Digital mammography. Left breast, medio-lateral oblique projection. Patient age 45.
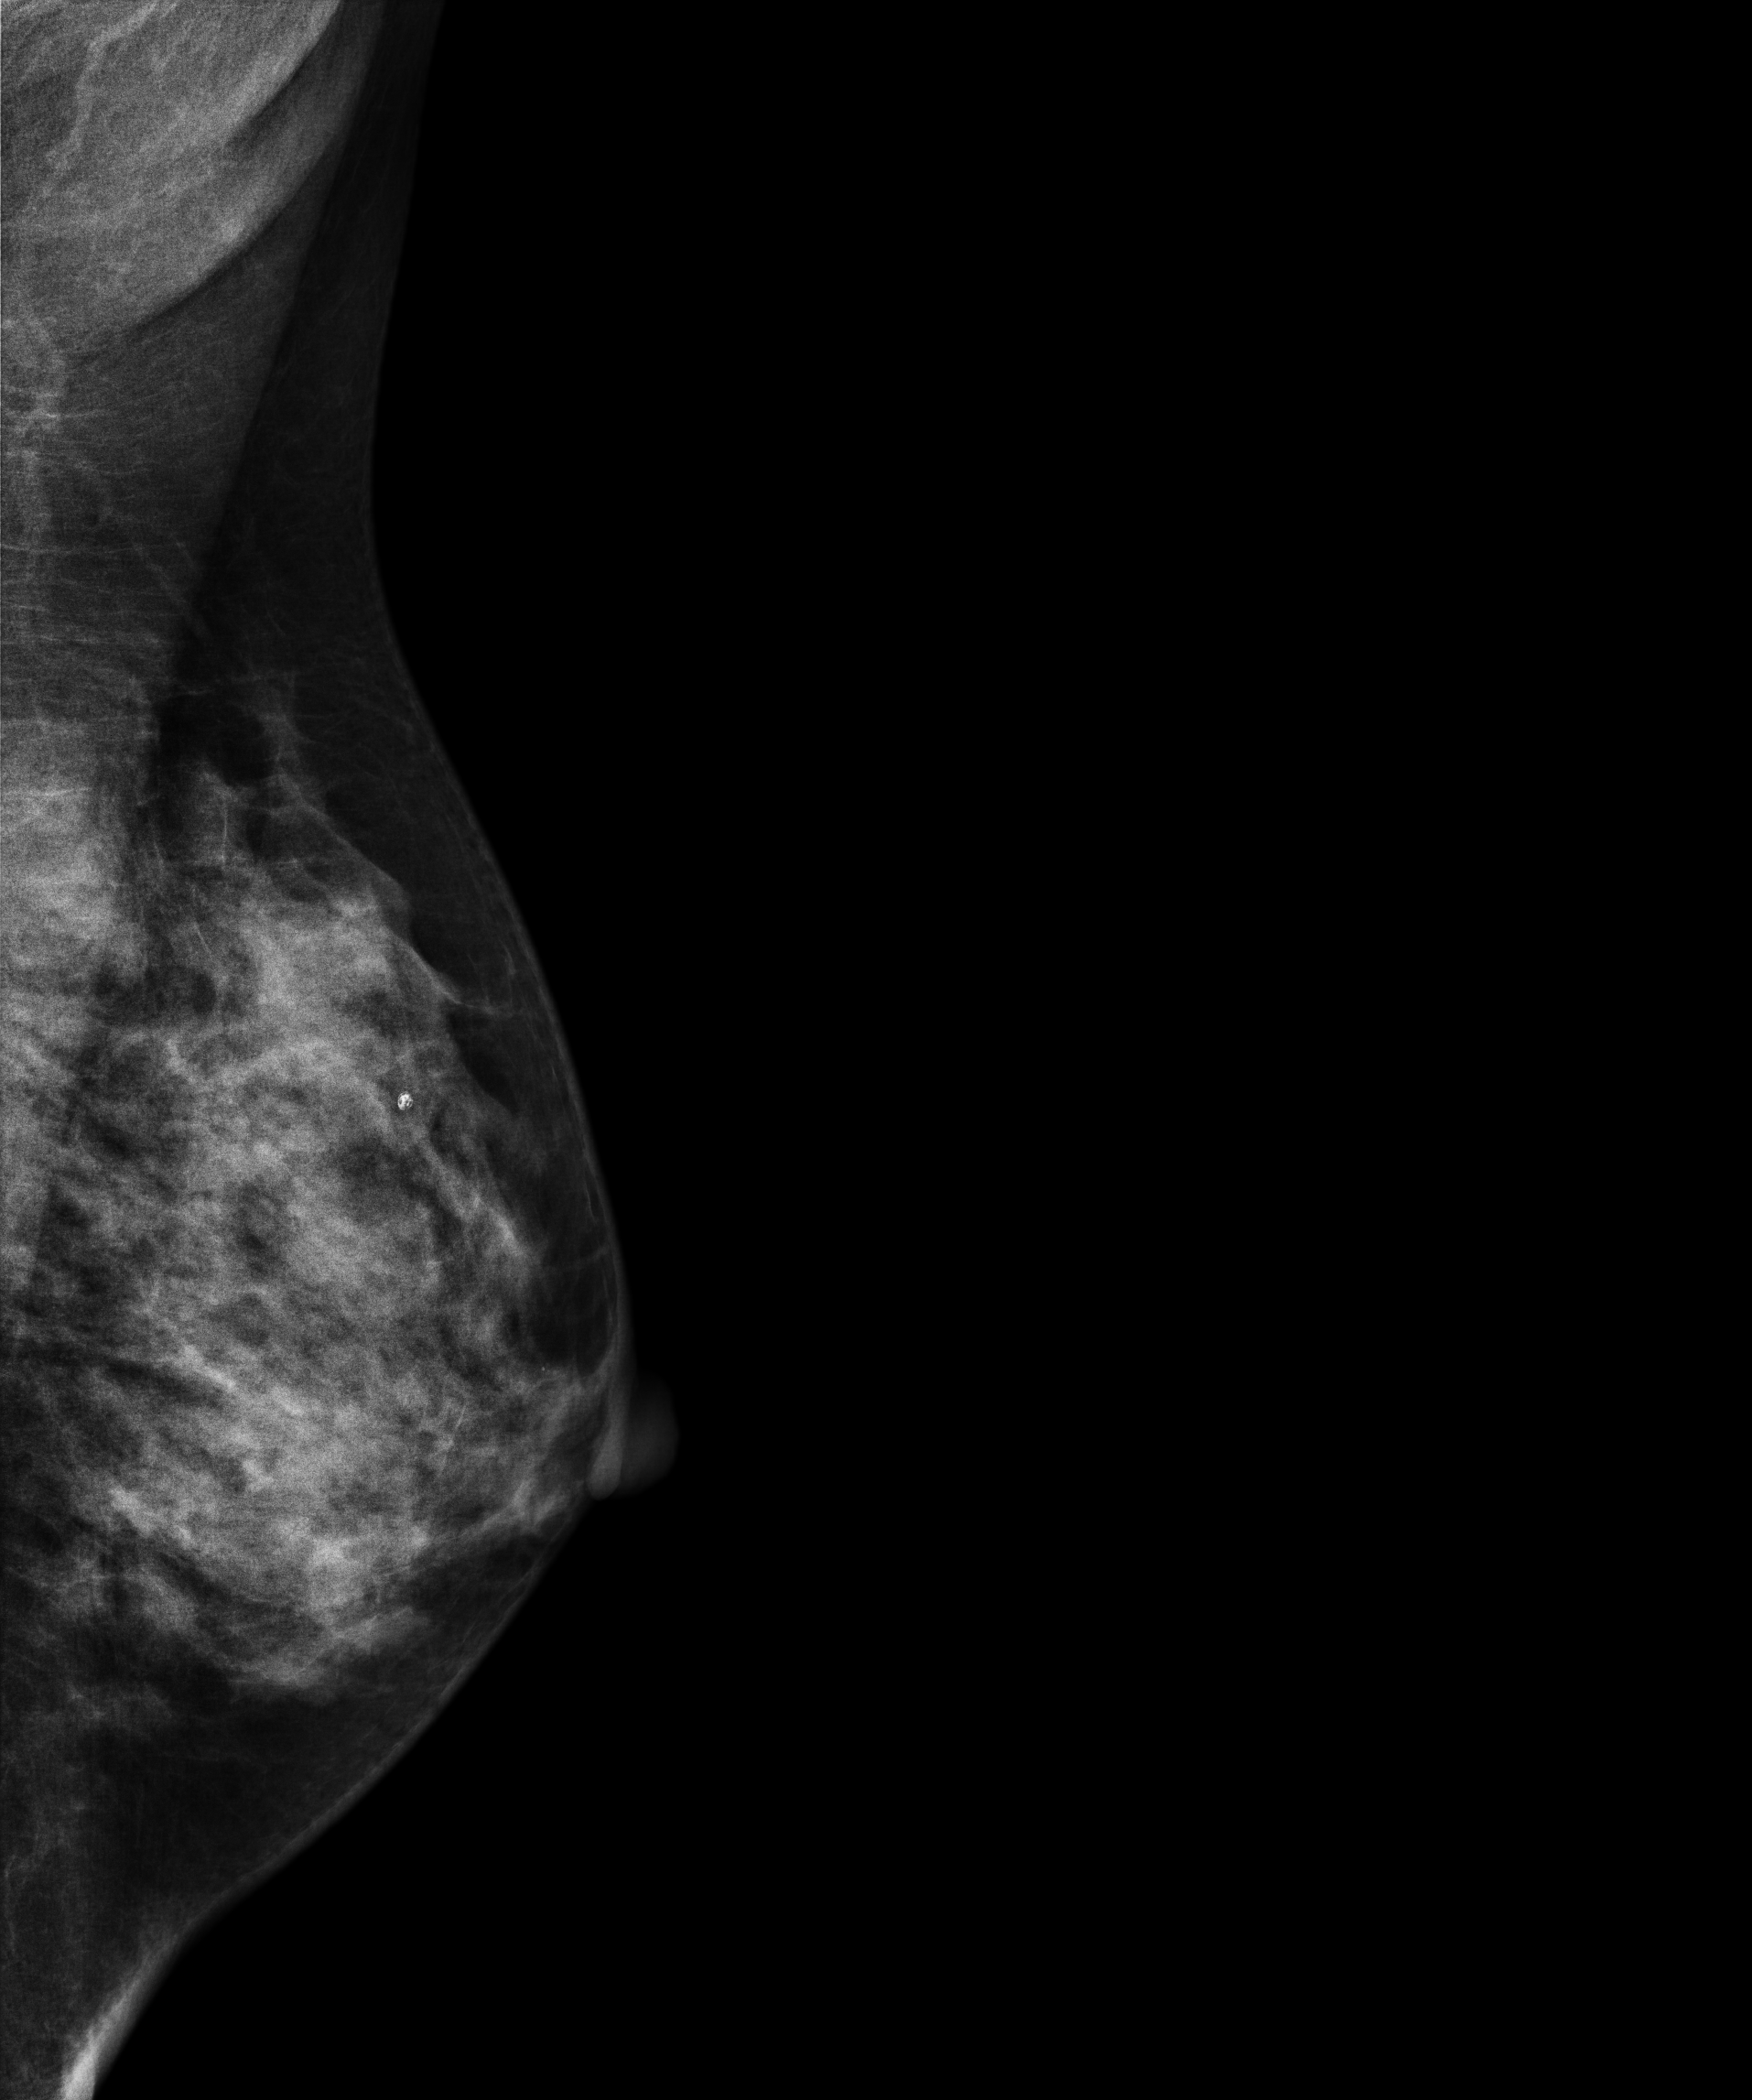
Contralateral breast — no documented abnormality on this side.